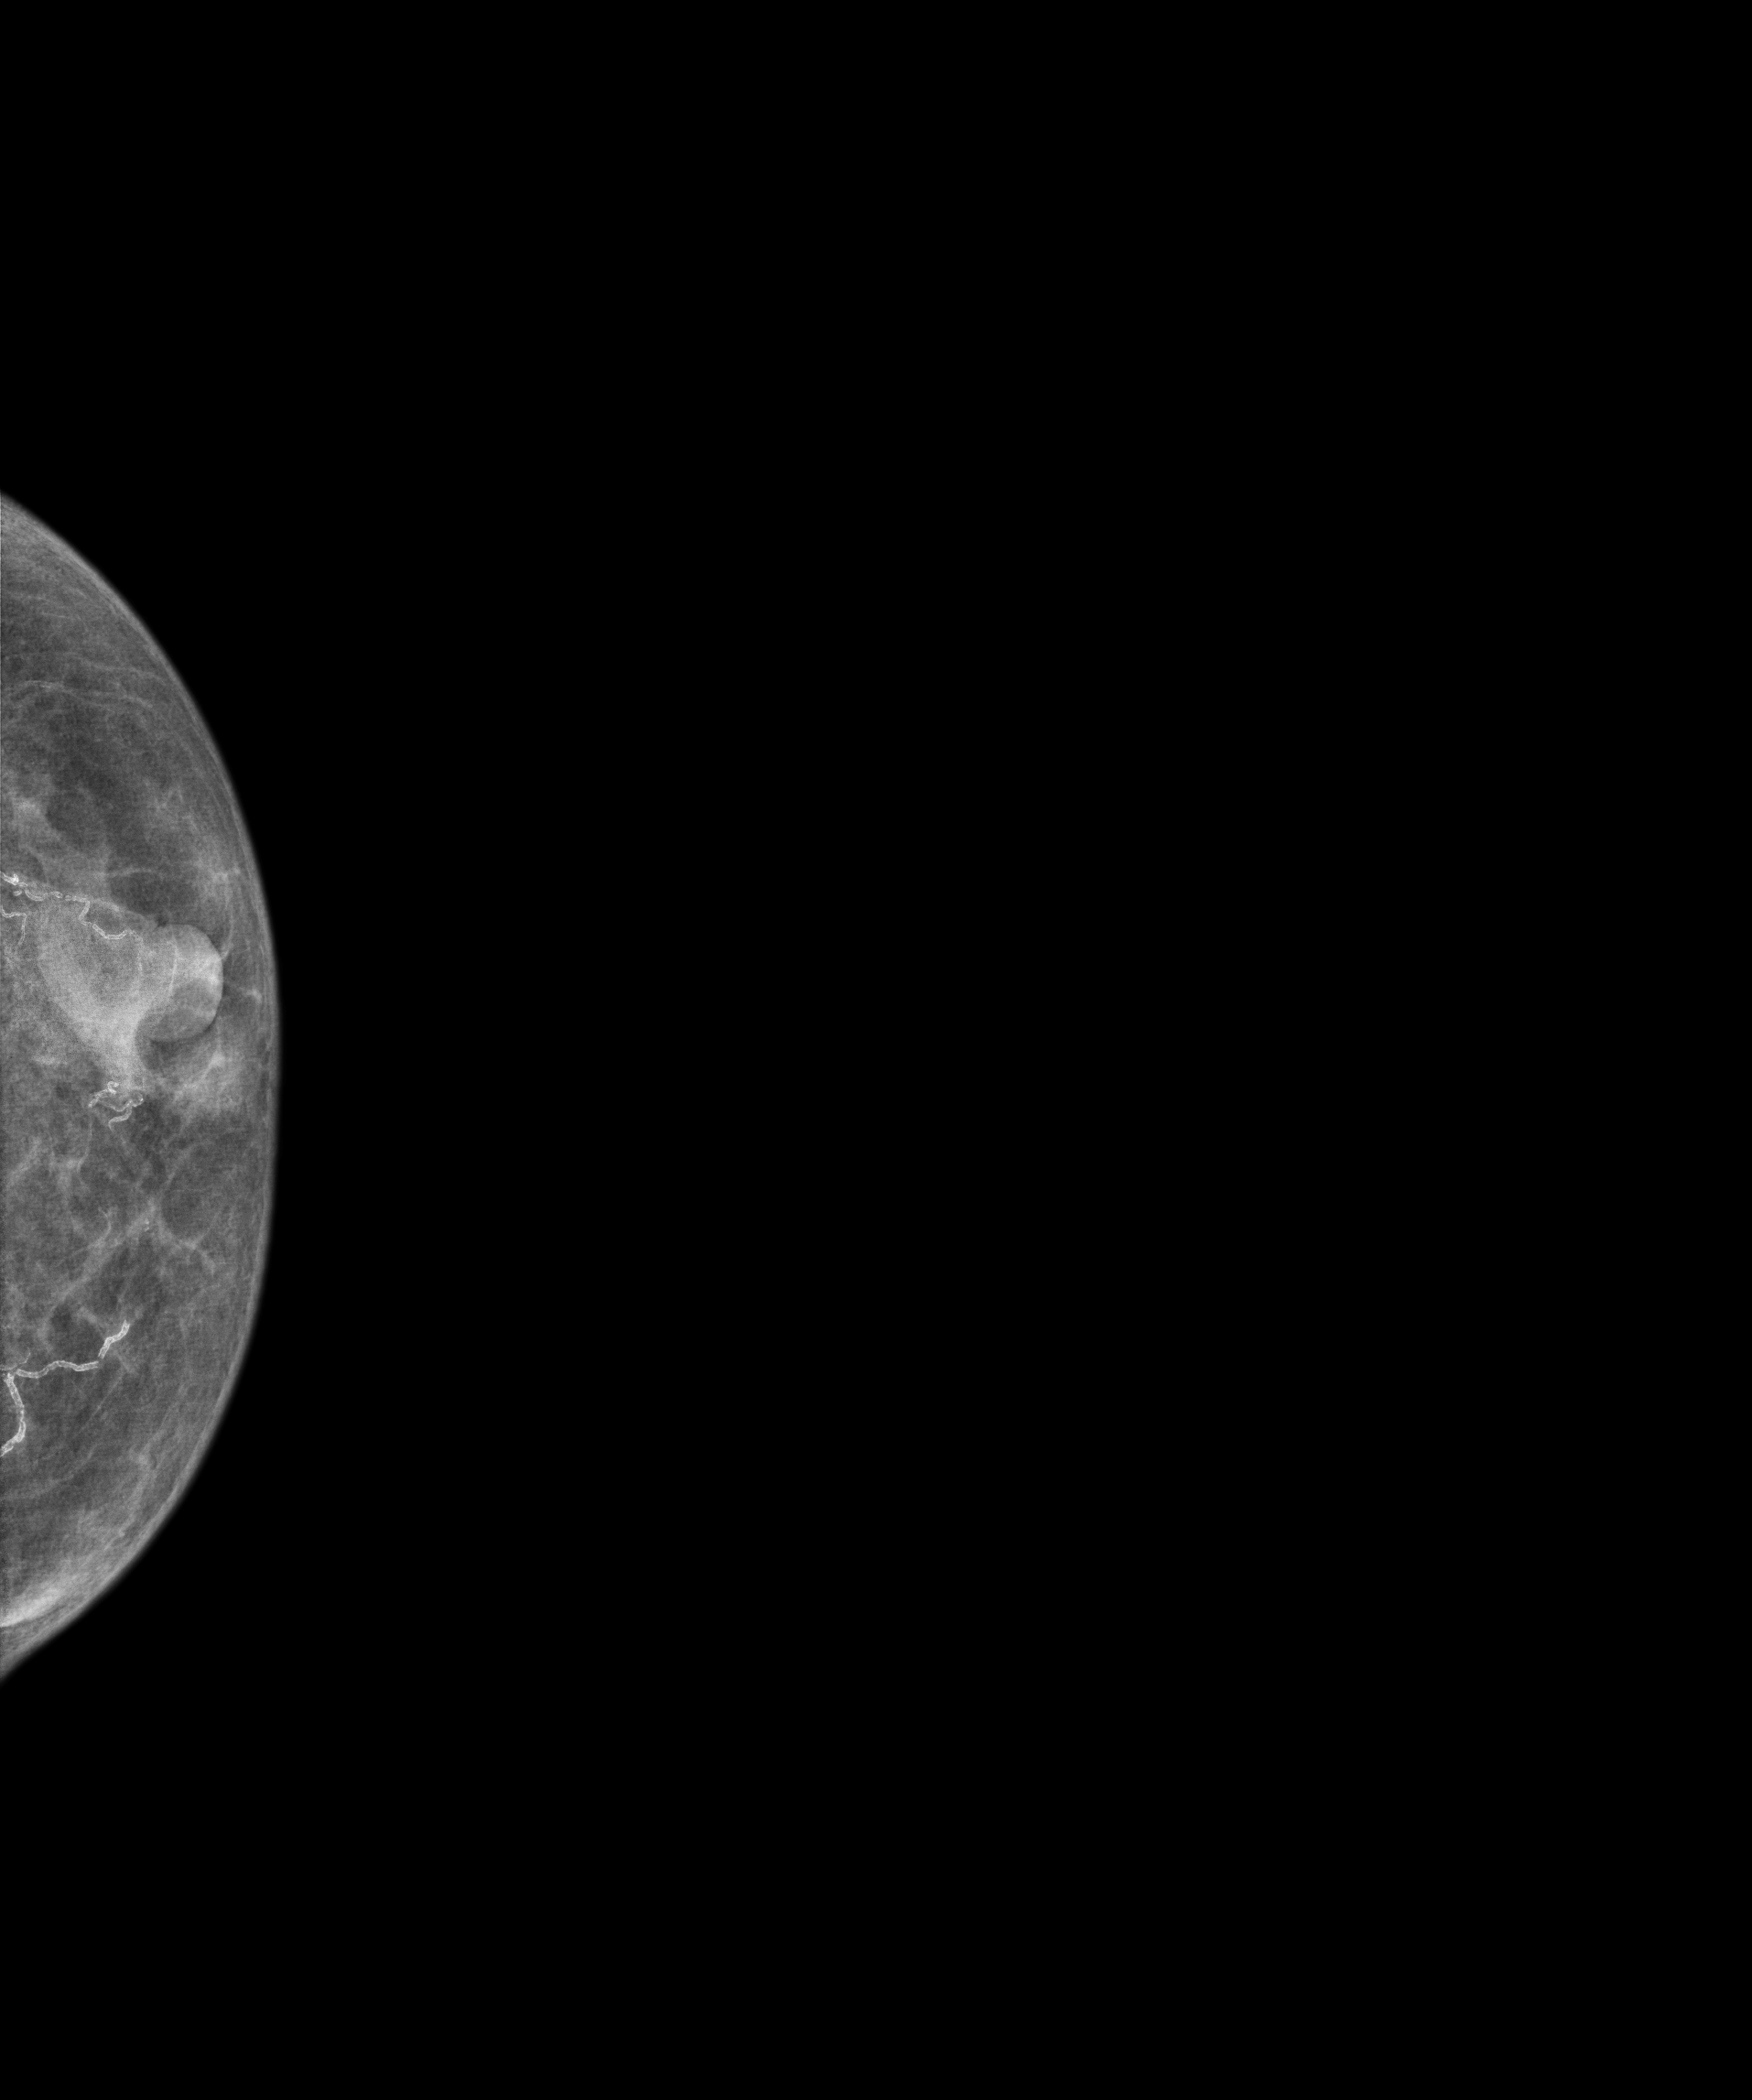
Digital mammography. Left breast, CC projection. 85-year-old patient.
This breast has a mass, pathology-confirmed malignant. Molecular subtype: triple-negative.